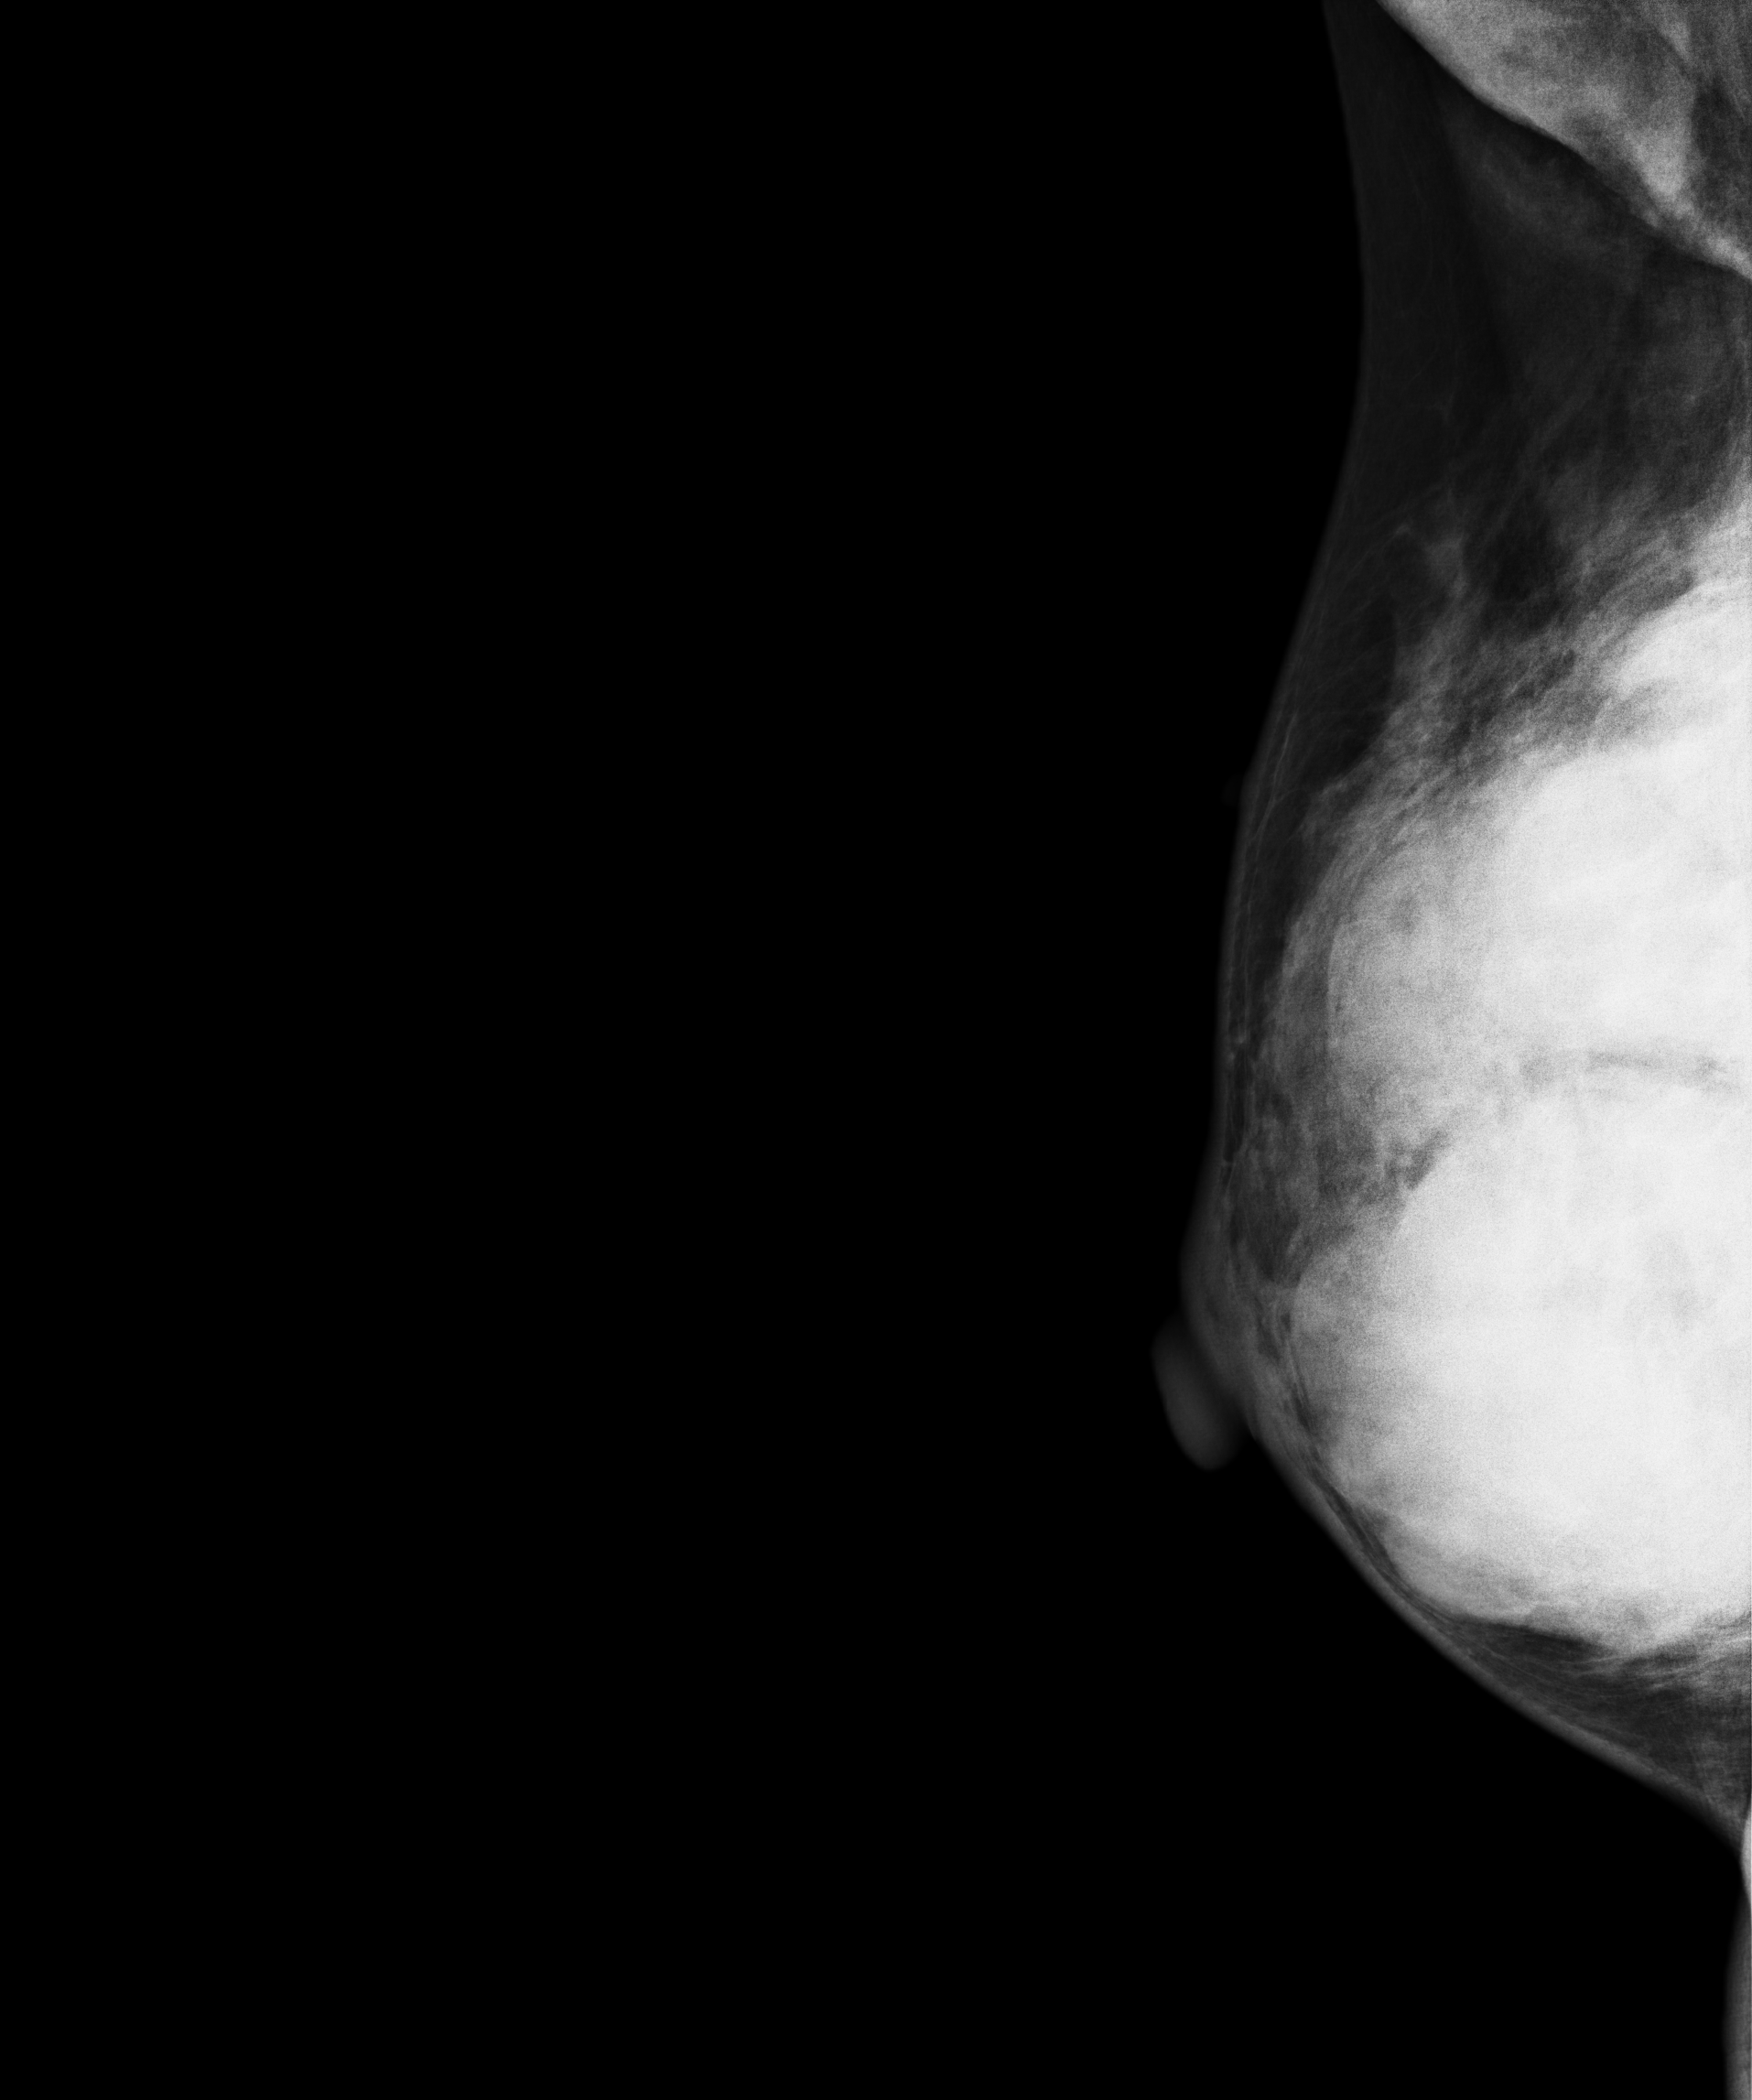
Digital mammography. Right breast, medio-lateral oblique projection. 48-year-old patient.
This breast has a mass, histologically confirmed malignant.